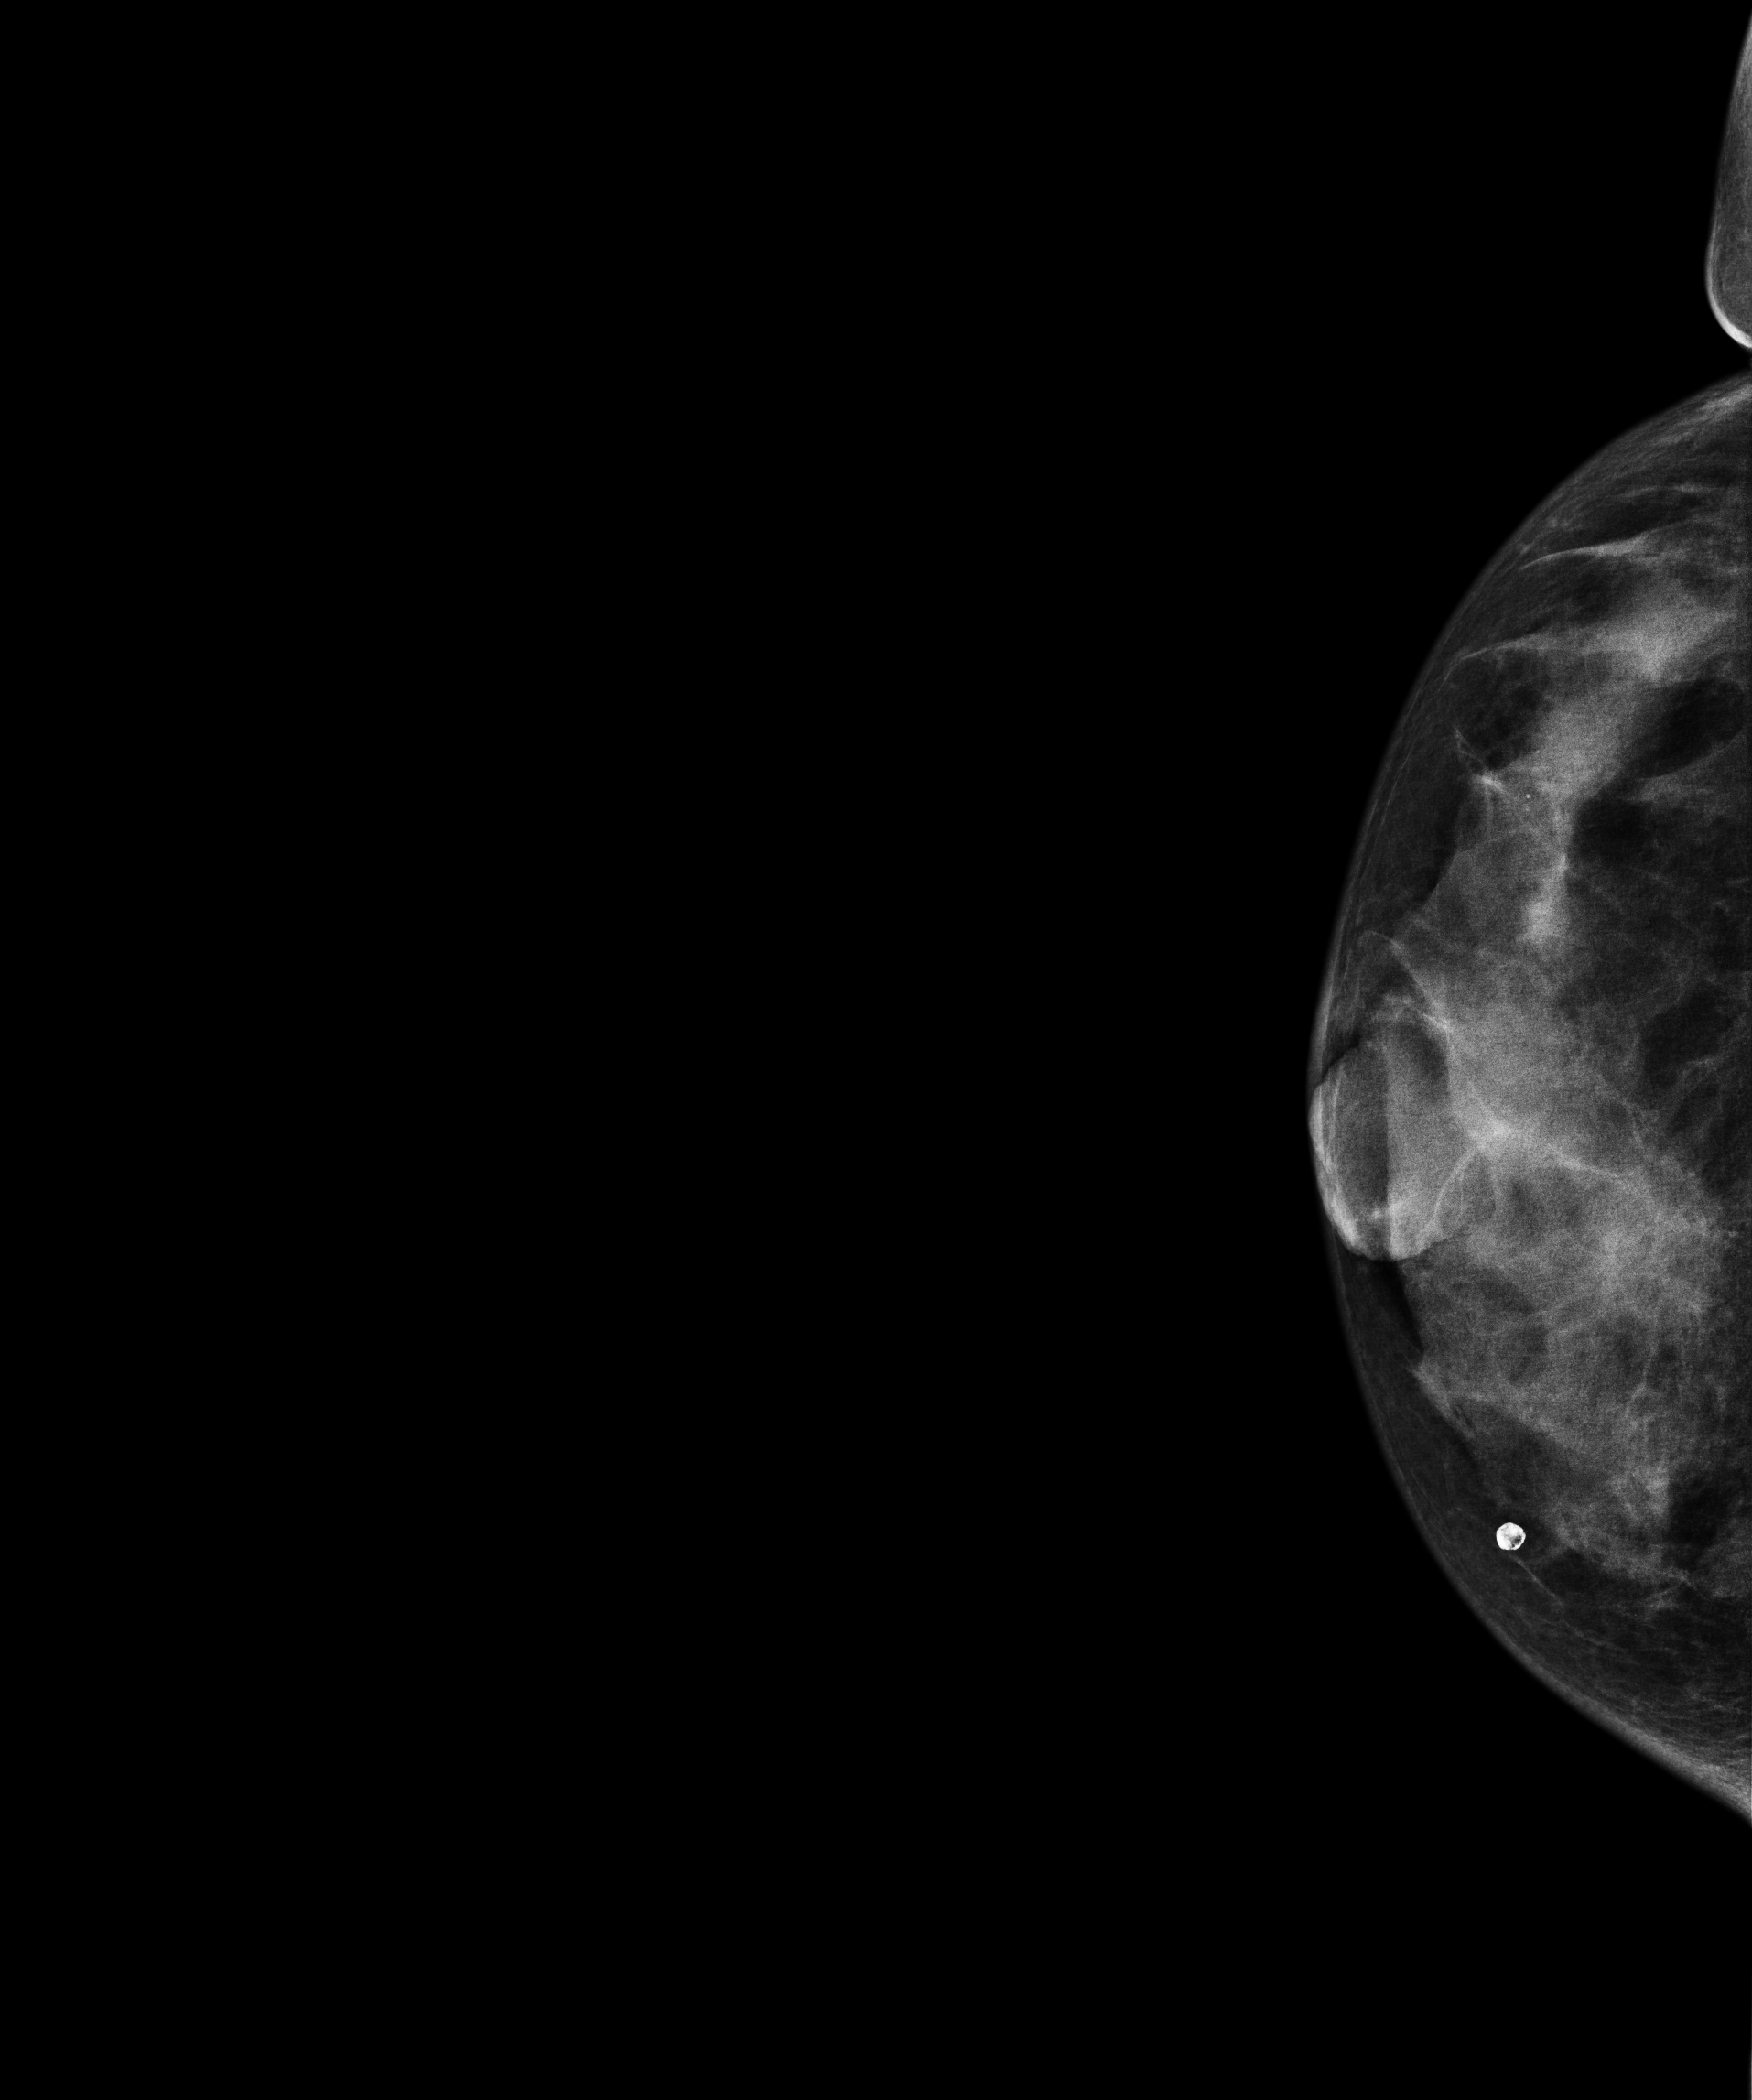
Mammogram, right breast, CC view. 35 y/o patient.
This breast has a mass, histologically confirmed malignant. Molecular subtype: luminal B.